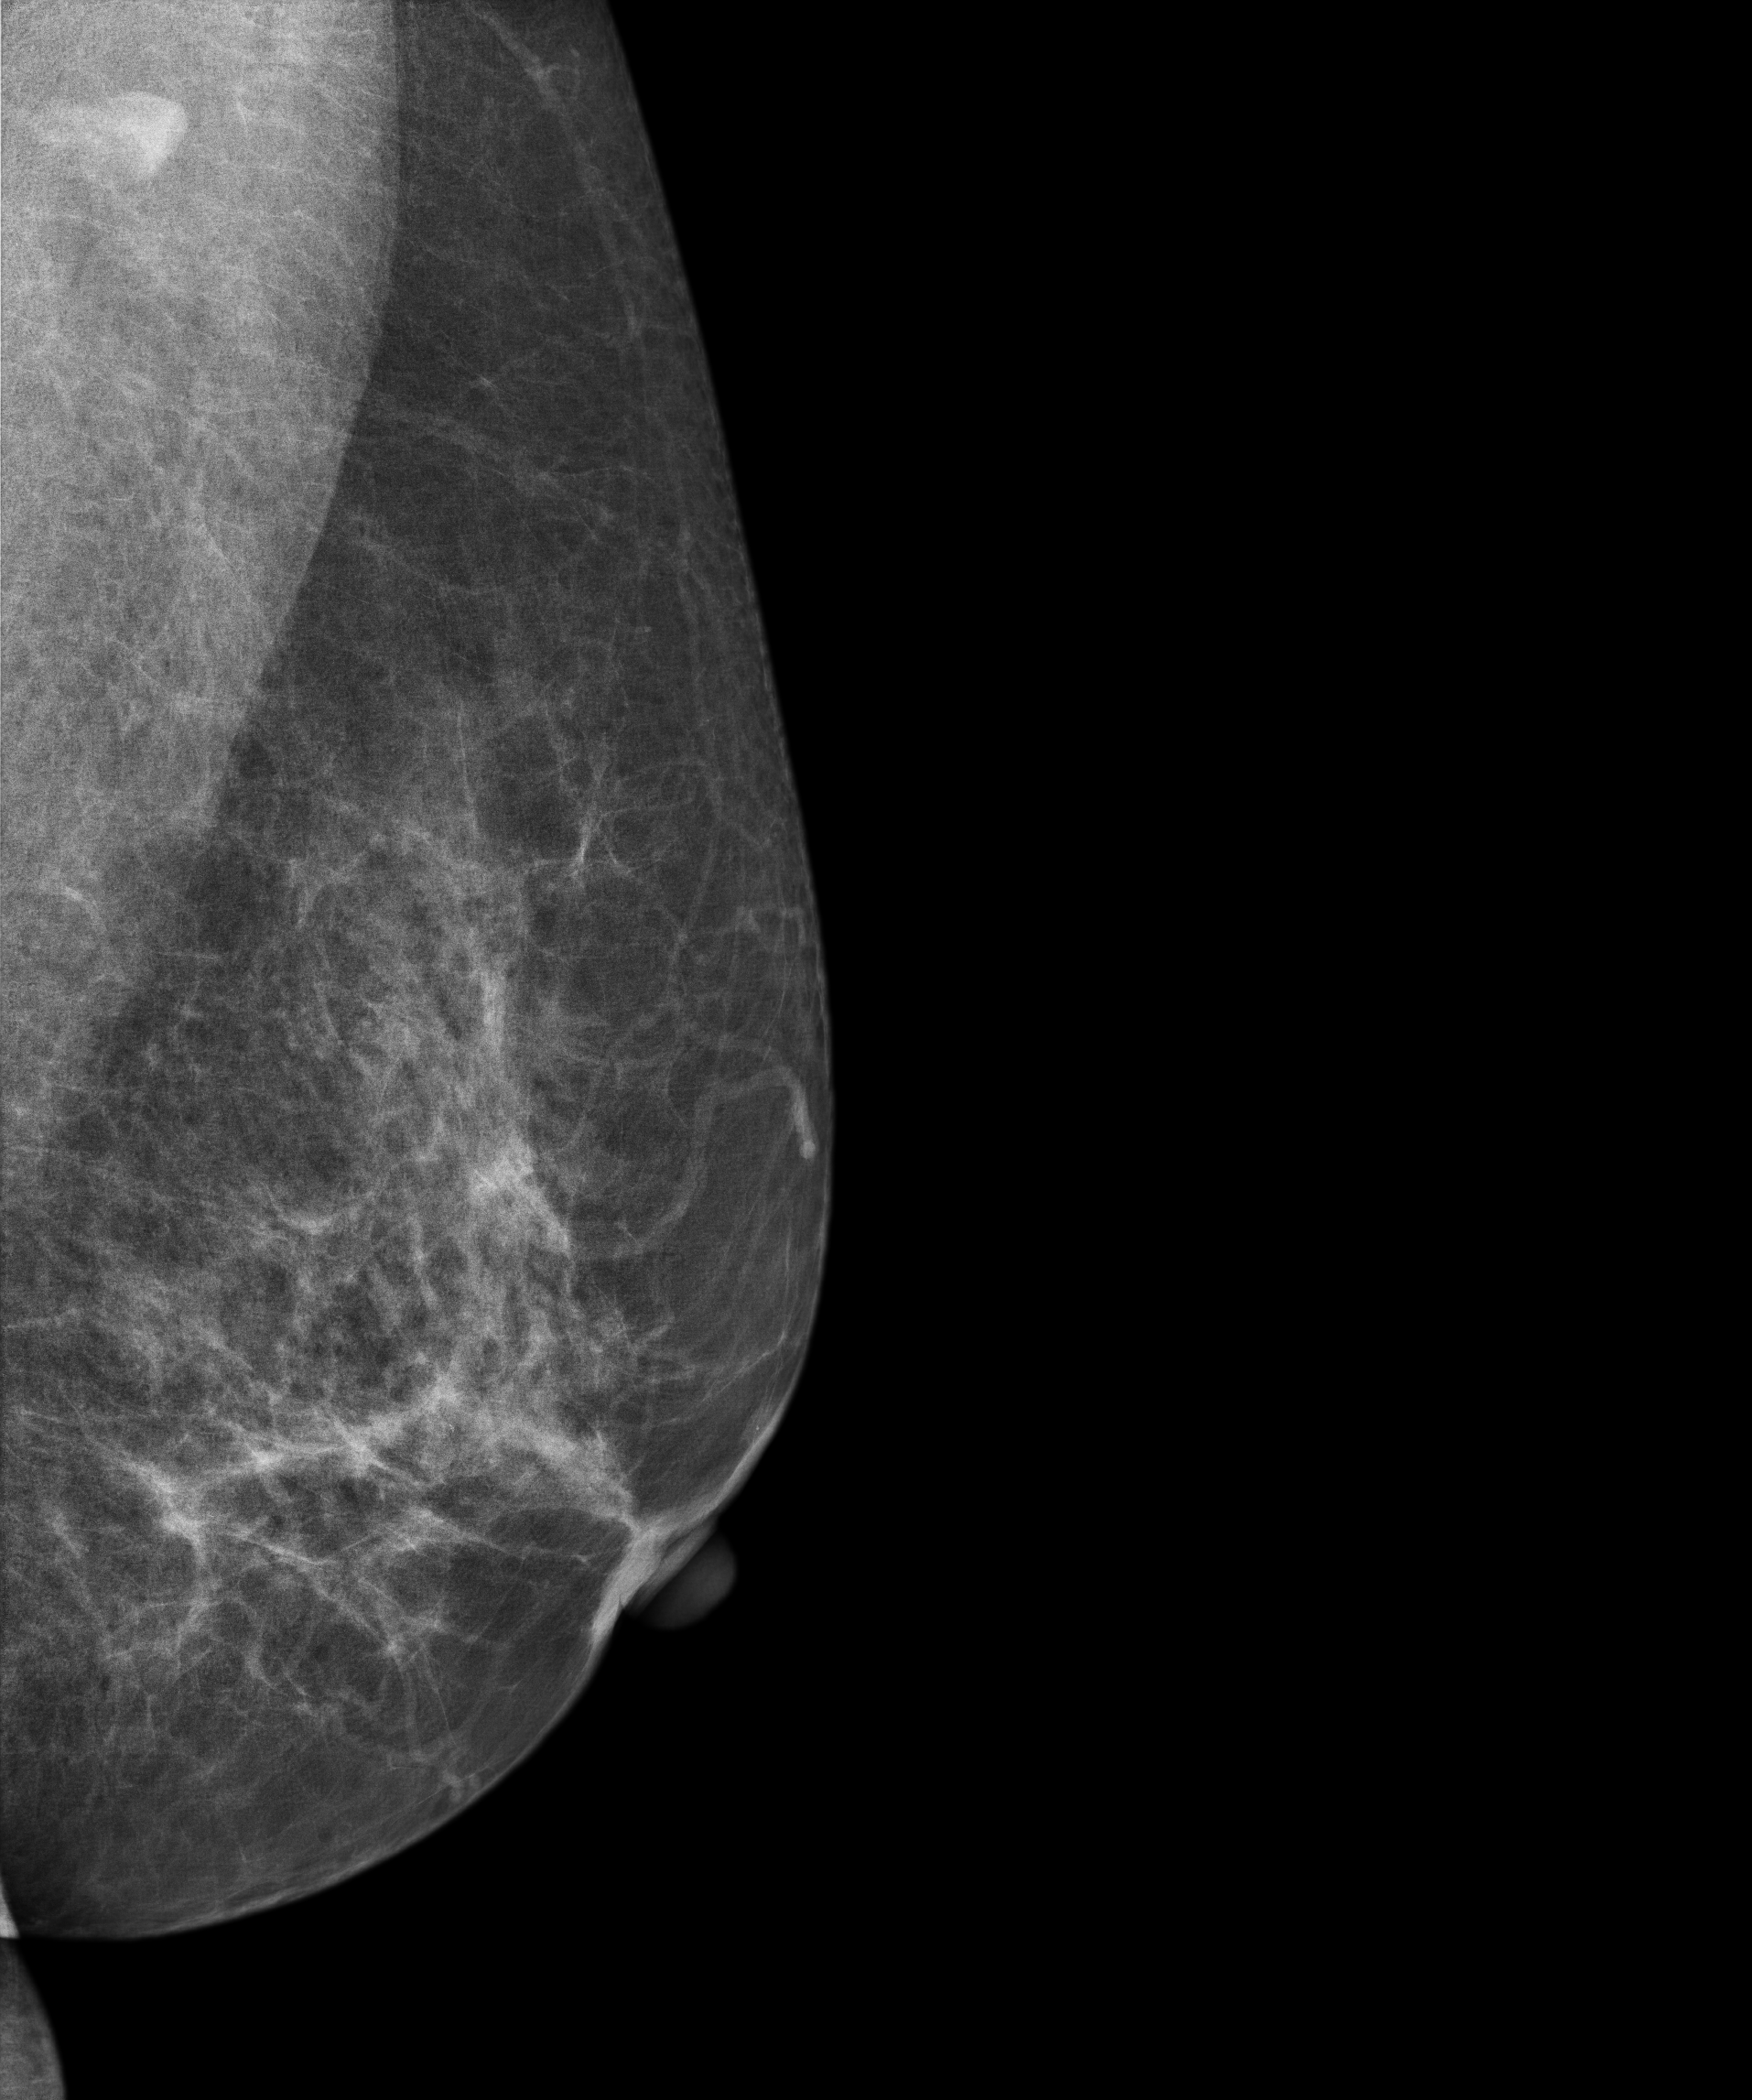
Left-breast mammogram, MLO. 55-year-old patient.
Contralateral breast — no documented abnormality on this side.